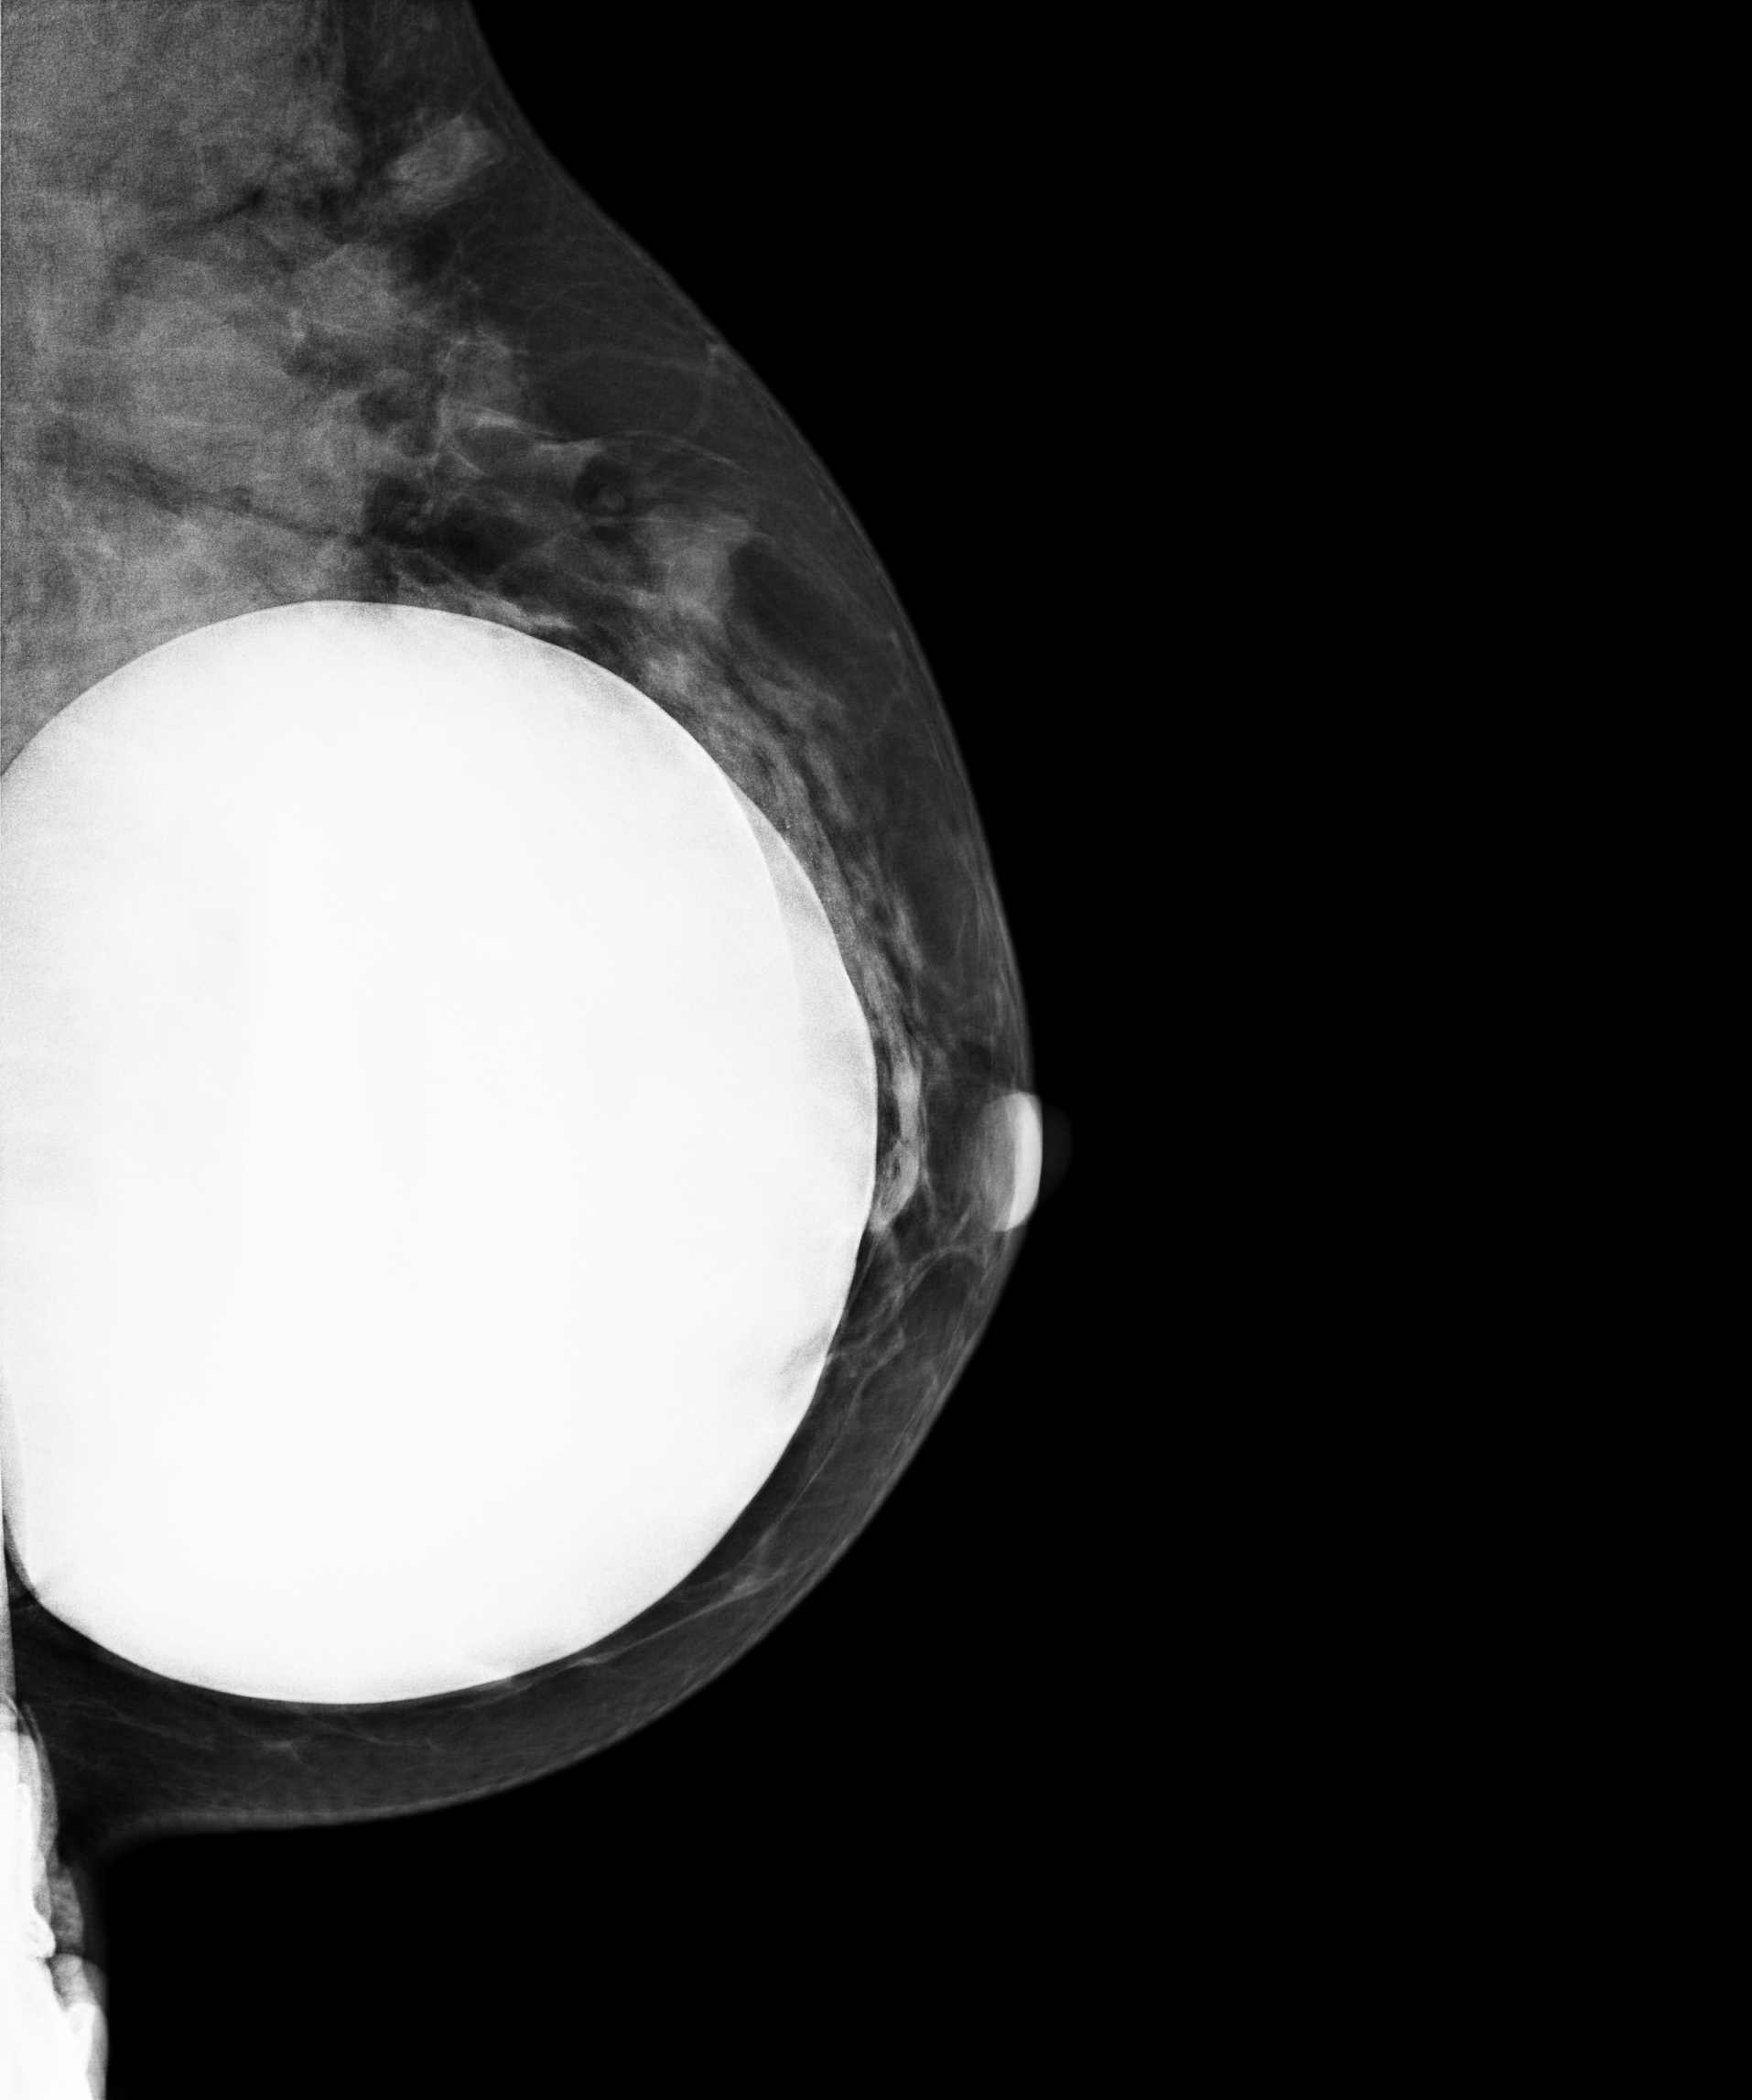
Mammogram, left breast, medio-lateral oblique view. Patient age 42.
This breast has calcifications, biopsy-proven benign.